Mammogram, left breast, cranio-caudal view. Patient age 57.
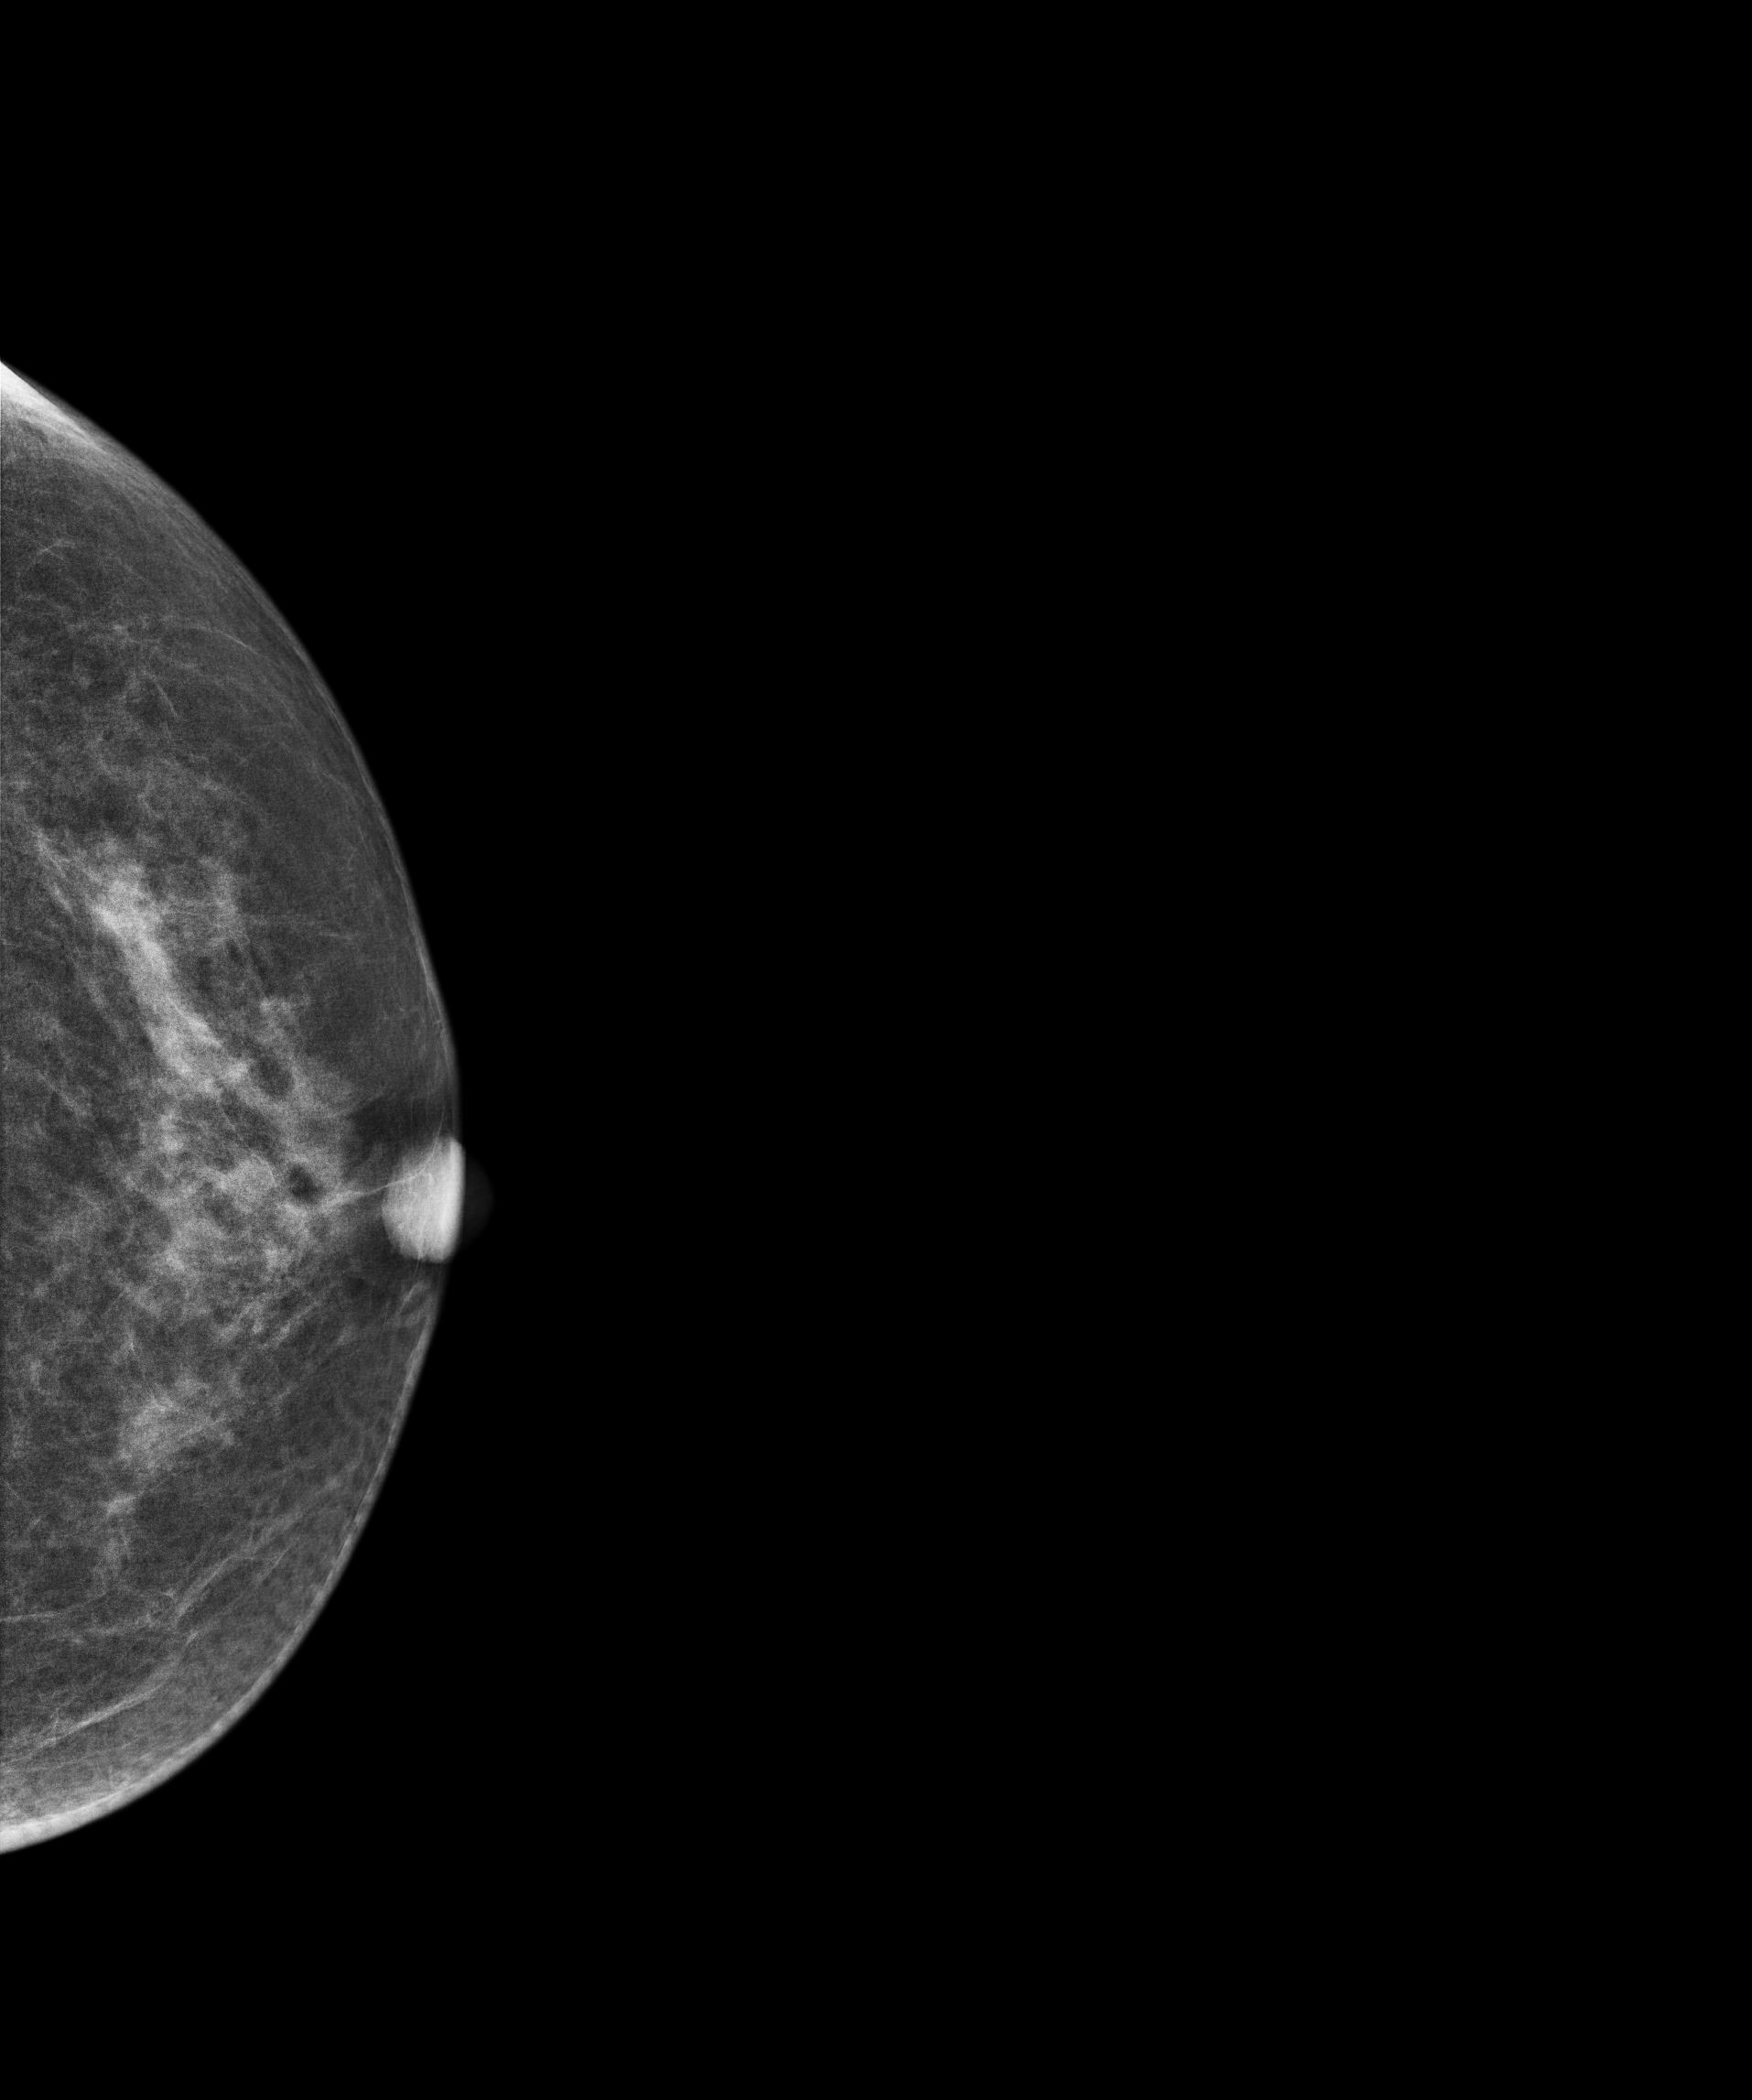
Contralateral breast — no documented abnormality on this side.